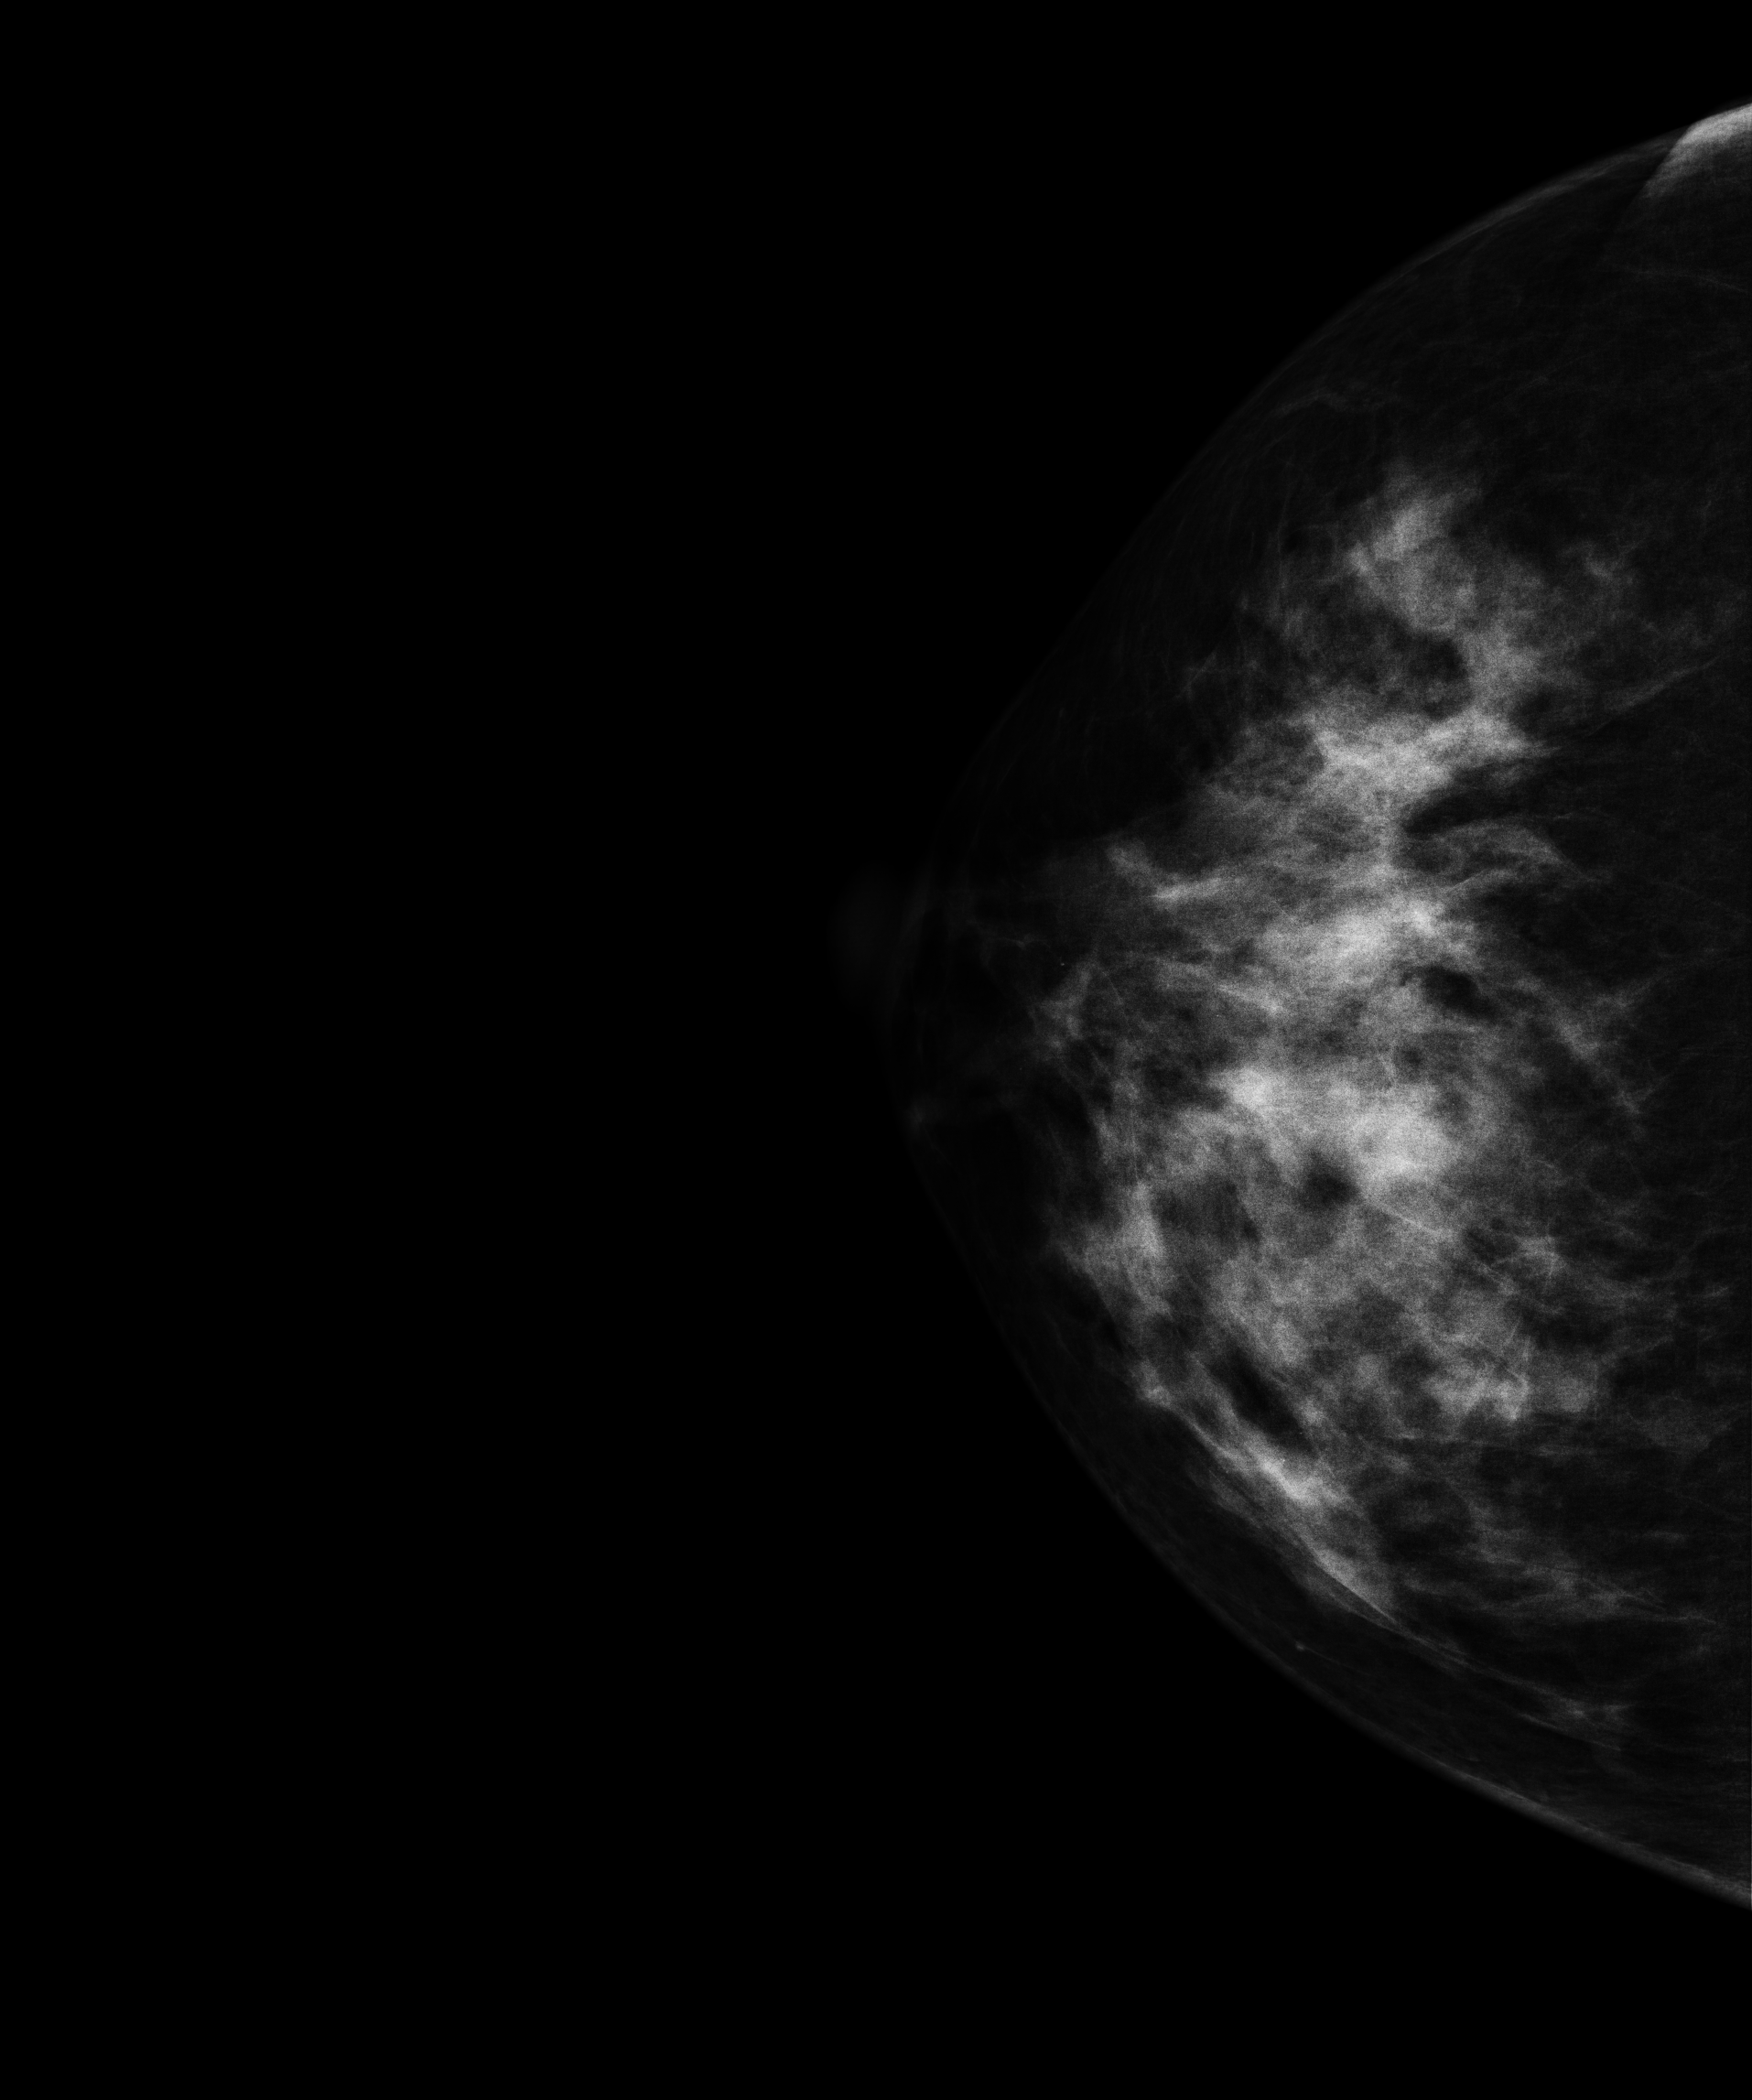
Digital mammography. Right breast, CC projection. 51 y/o patient.
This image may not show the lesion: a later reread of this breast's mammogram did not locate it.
This breast has a mass, pathology-confirmed benign.